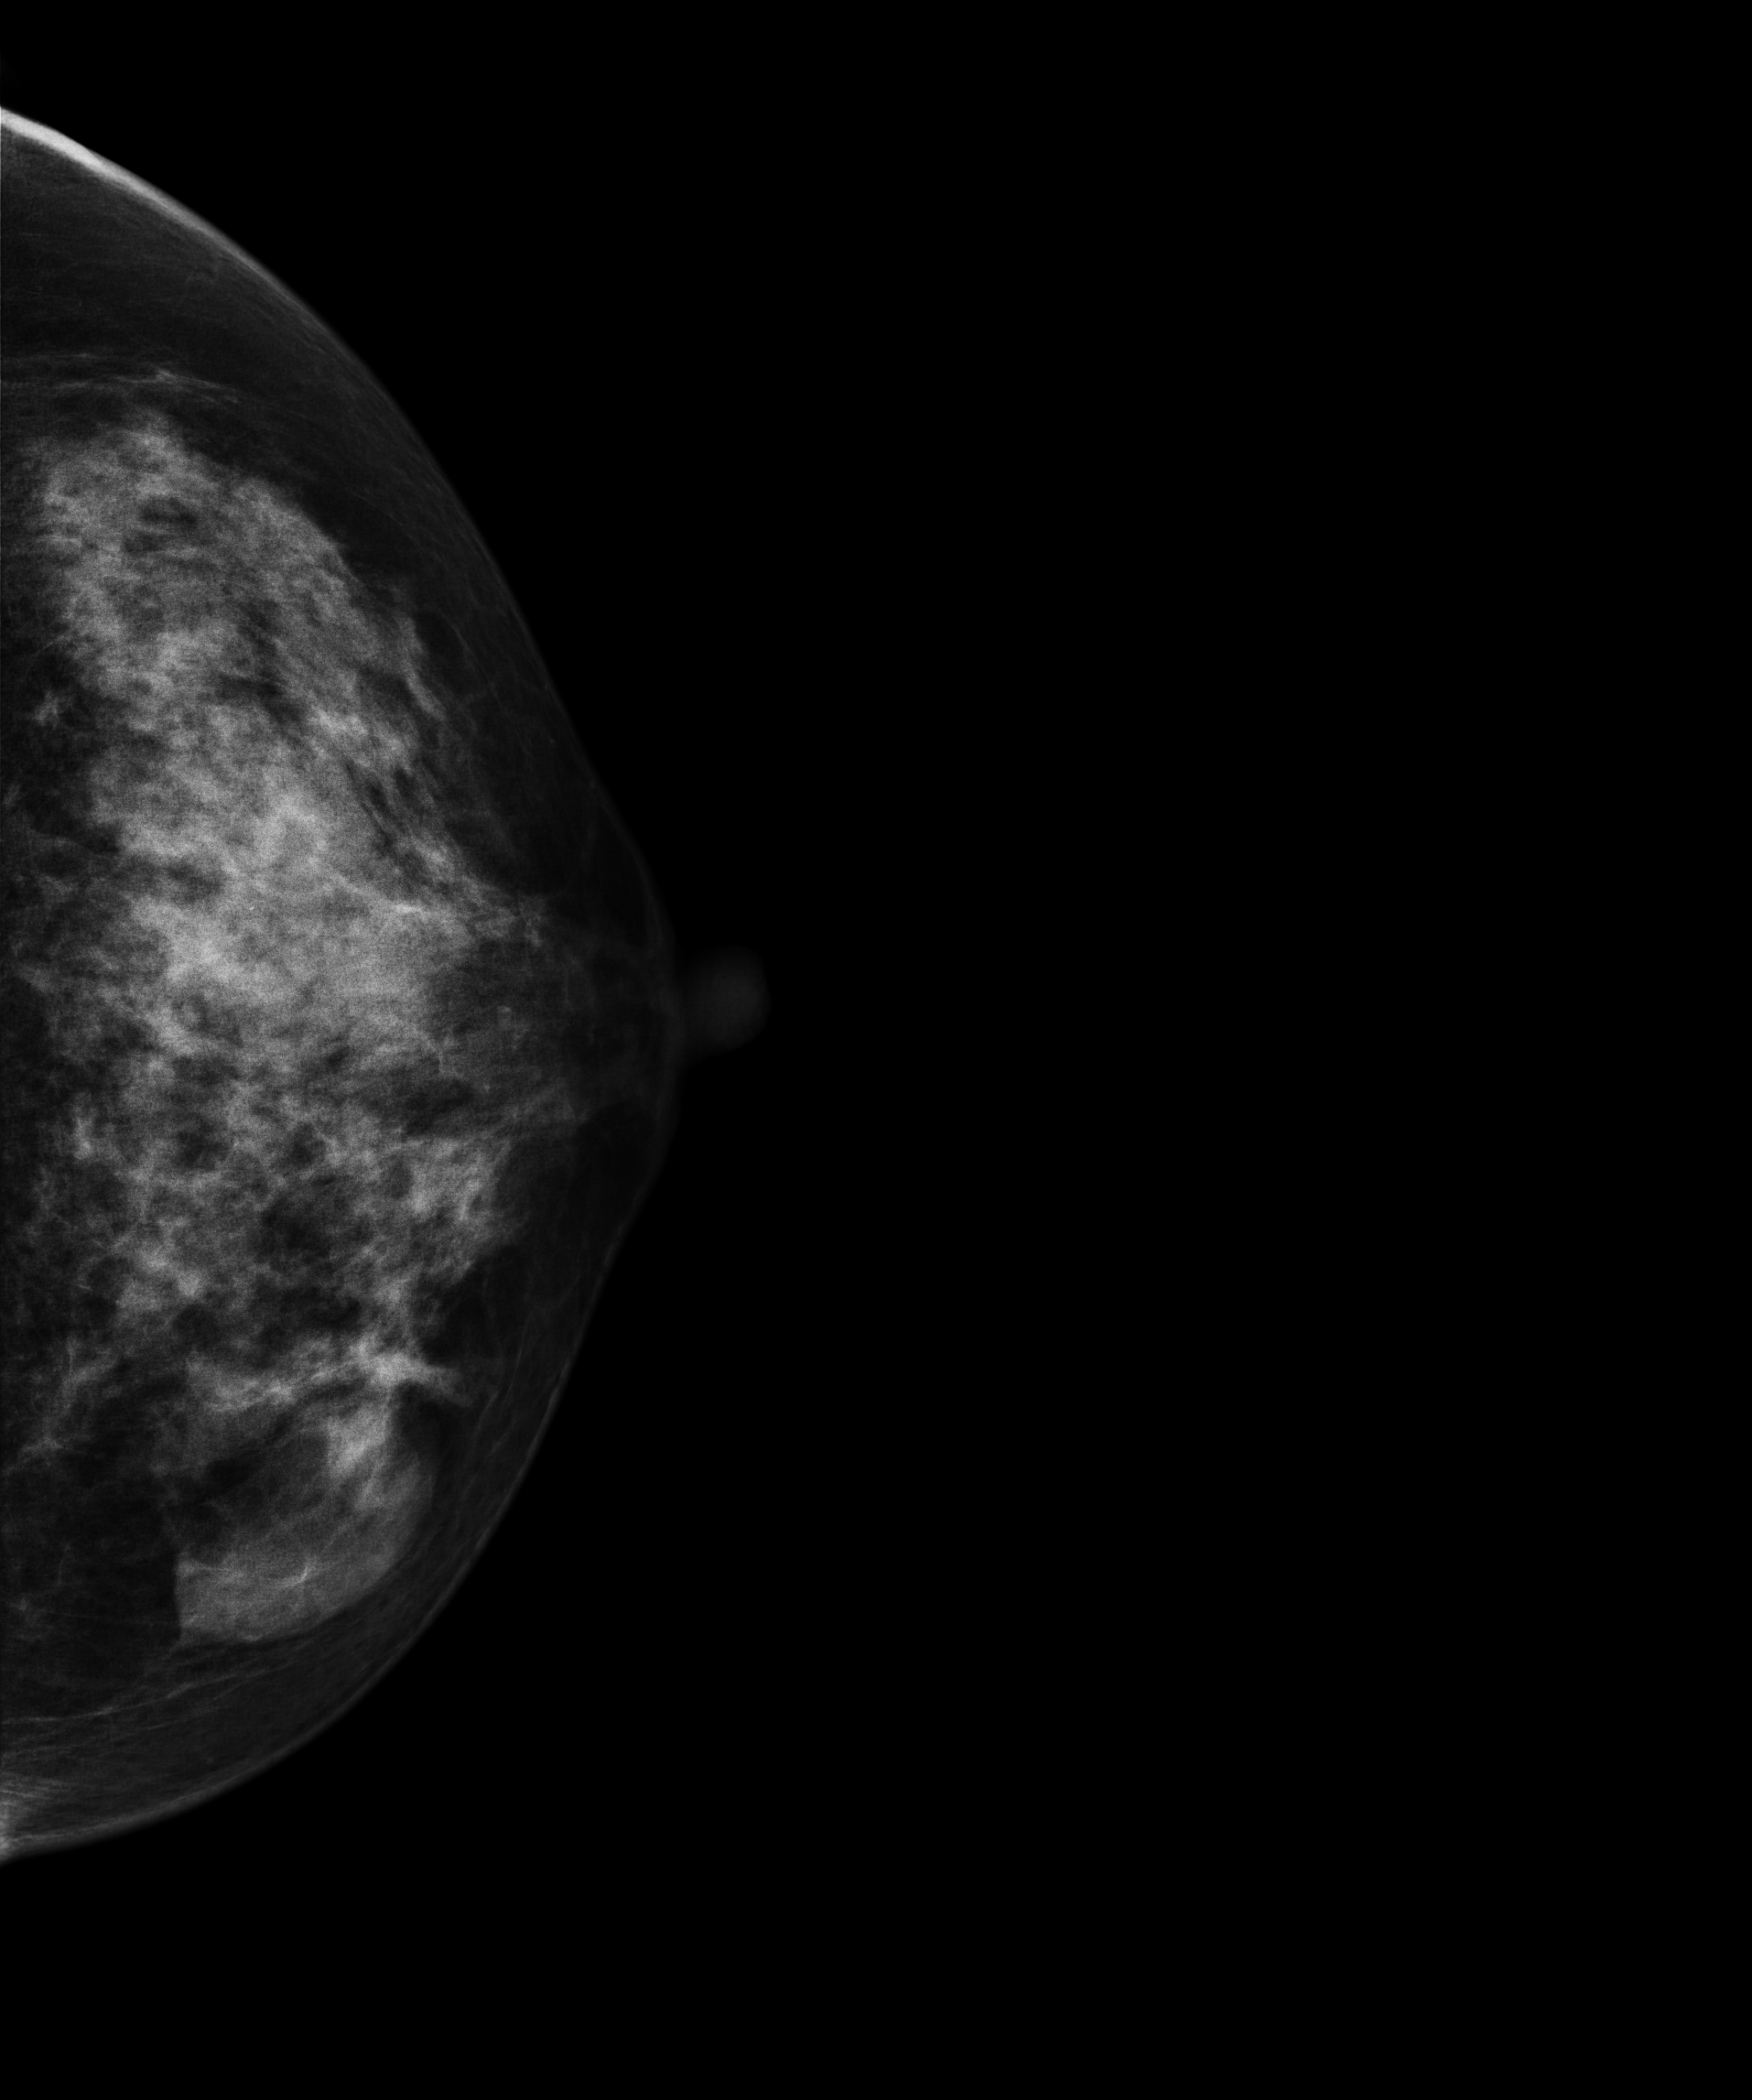
Cranio-caudal mammogram of the left breast. Patient age 48.
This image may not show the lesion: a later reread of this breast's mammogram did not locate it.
This breast has a mass, biopsy-confirmed benign.